Mammogram — left CC. 64 y/o patient.
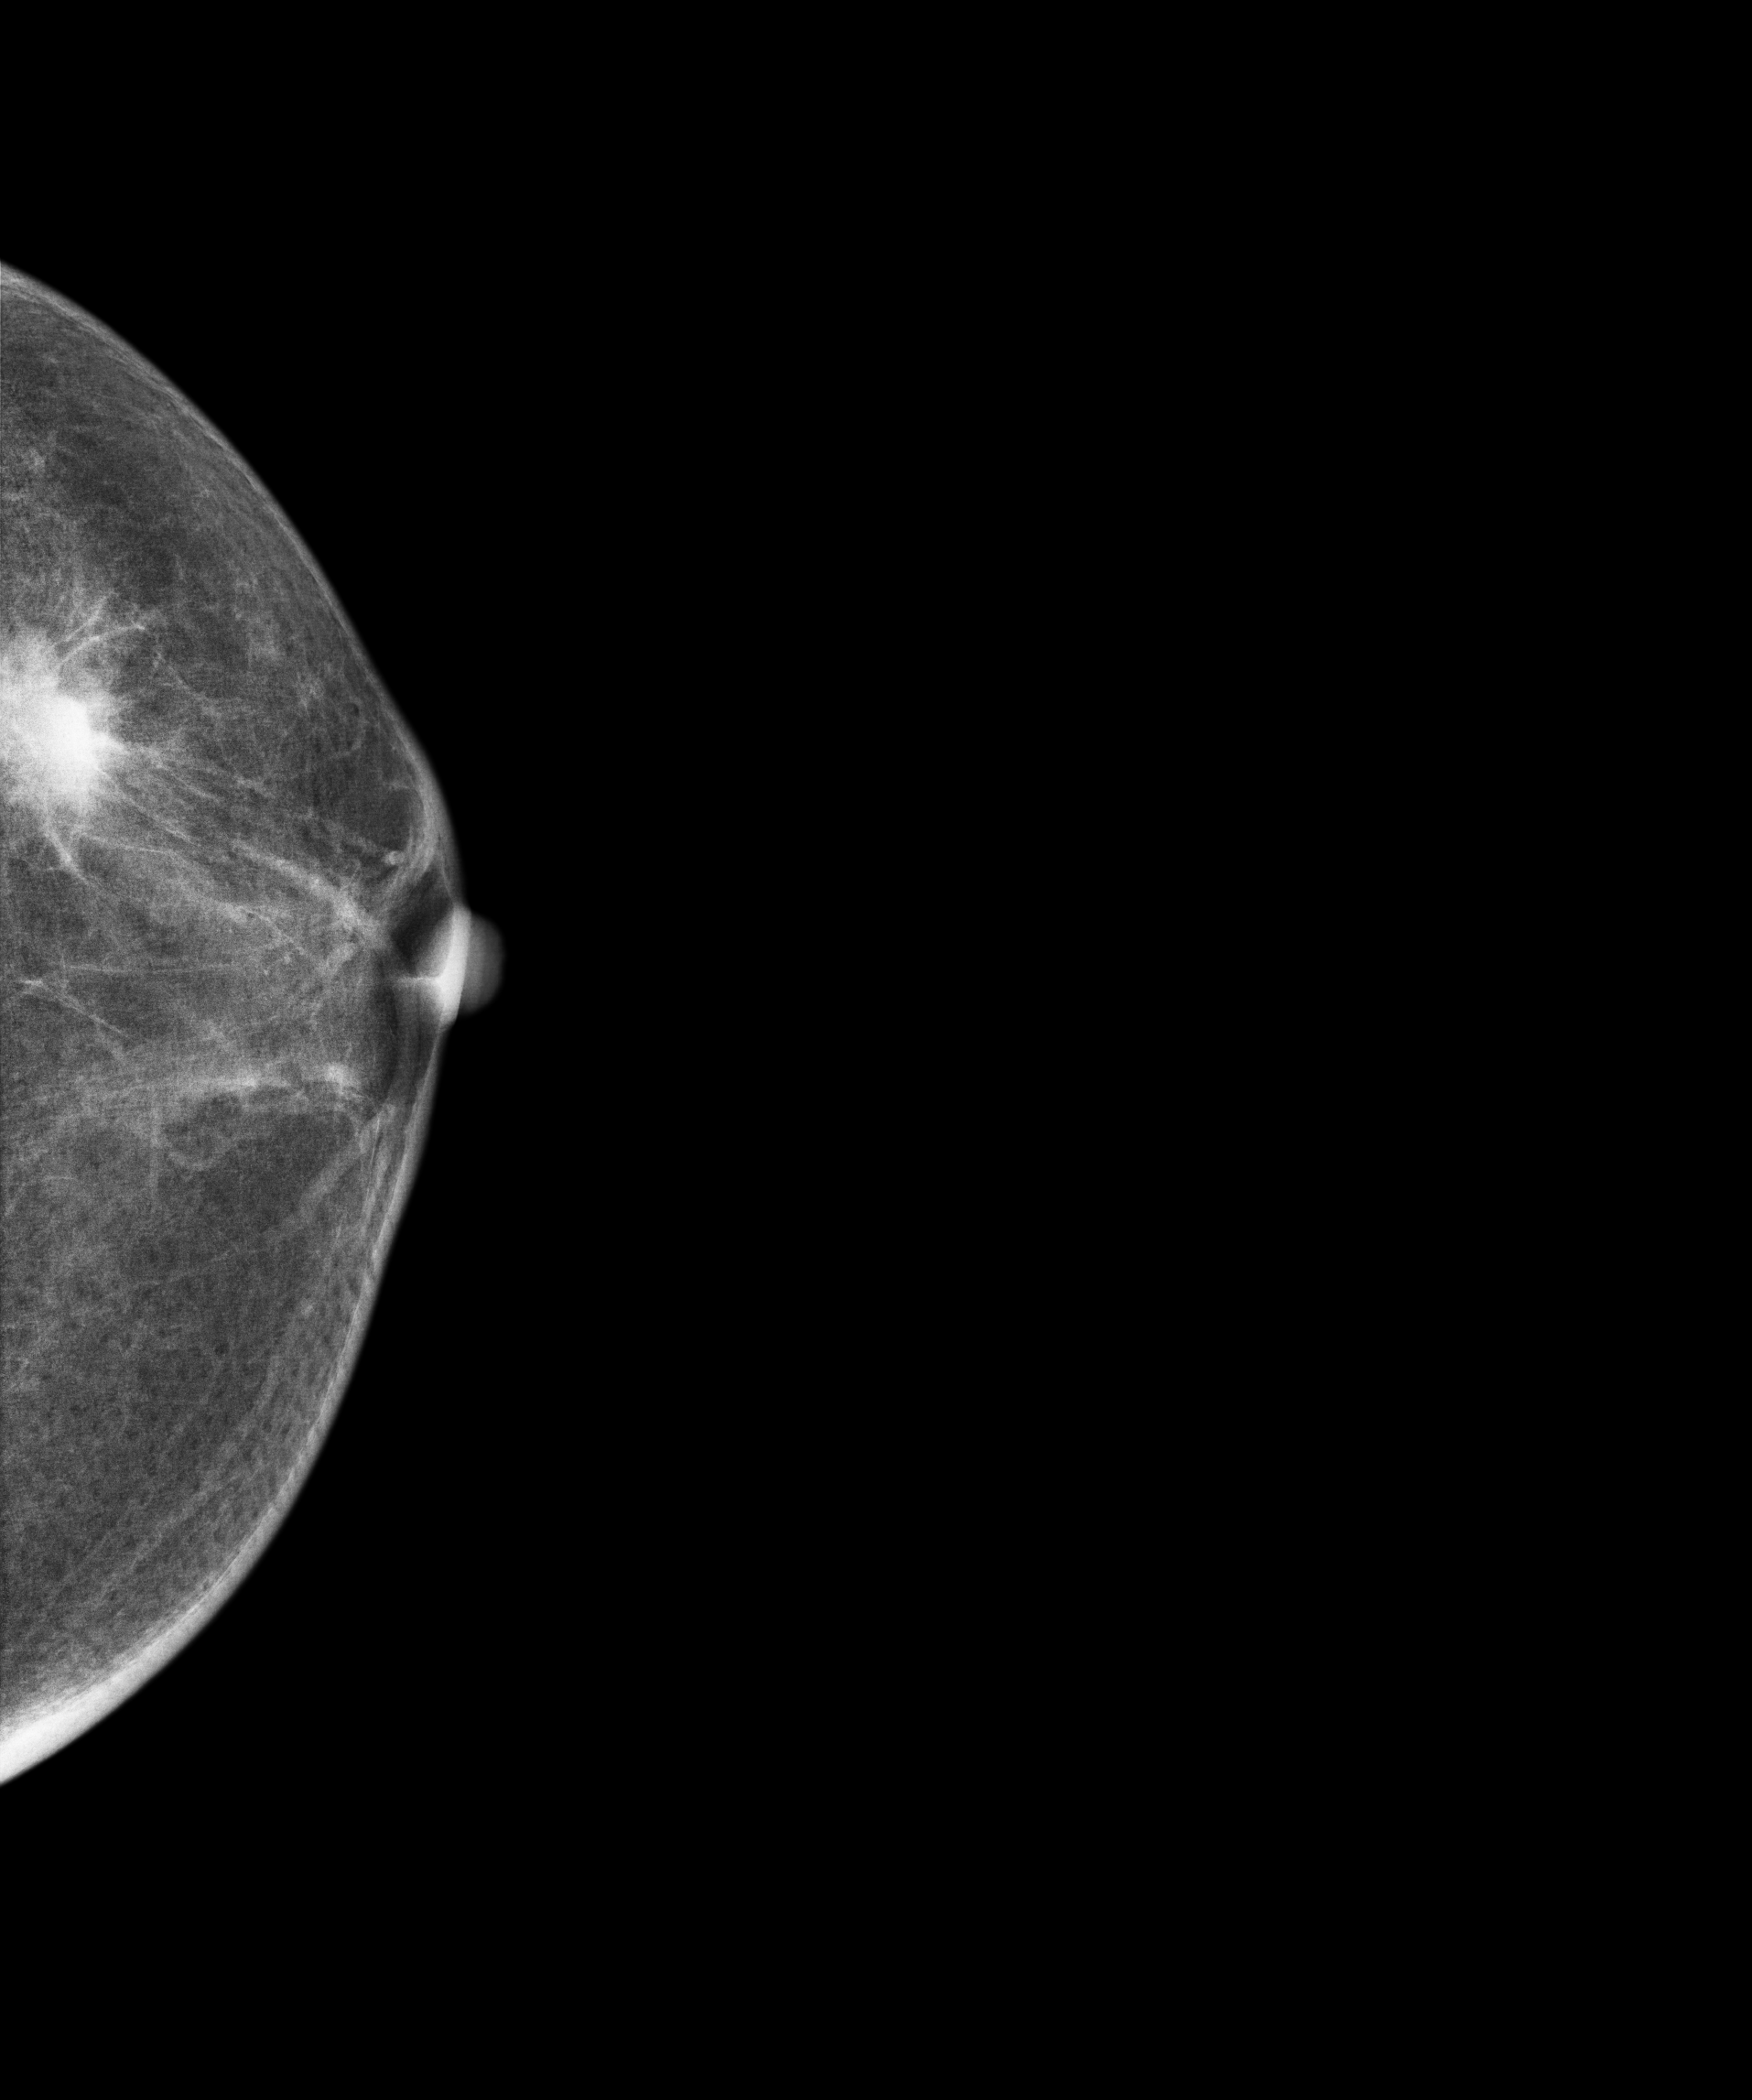
This breast has a mass, pathology-confirmed malignant.